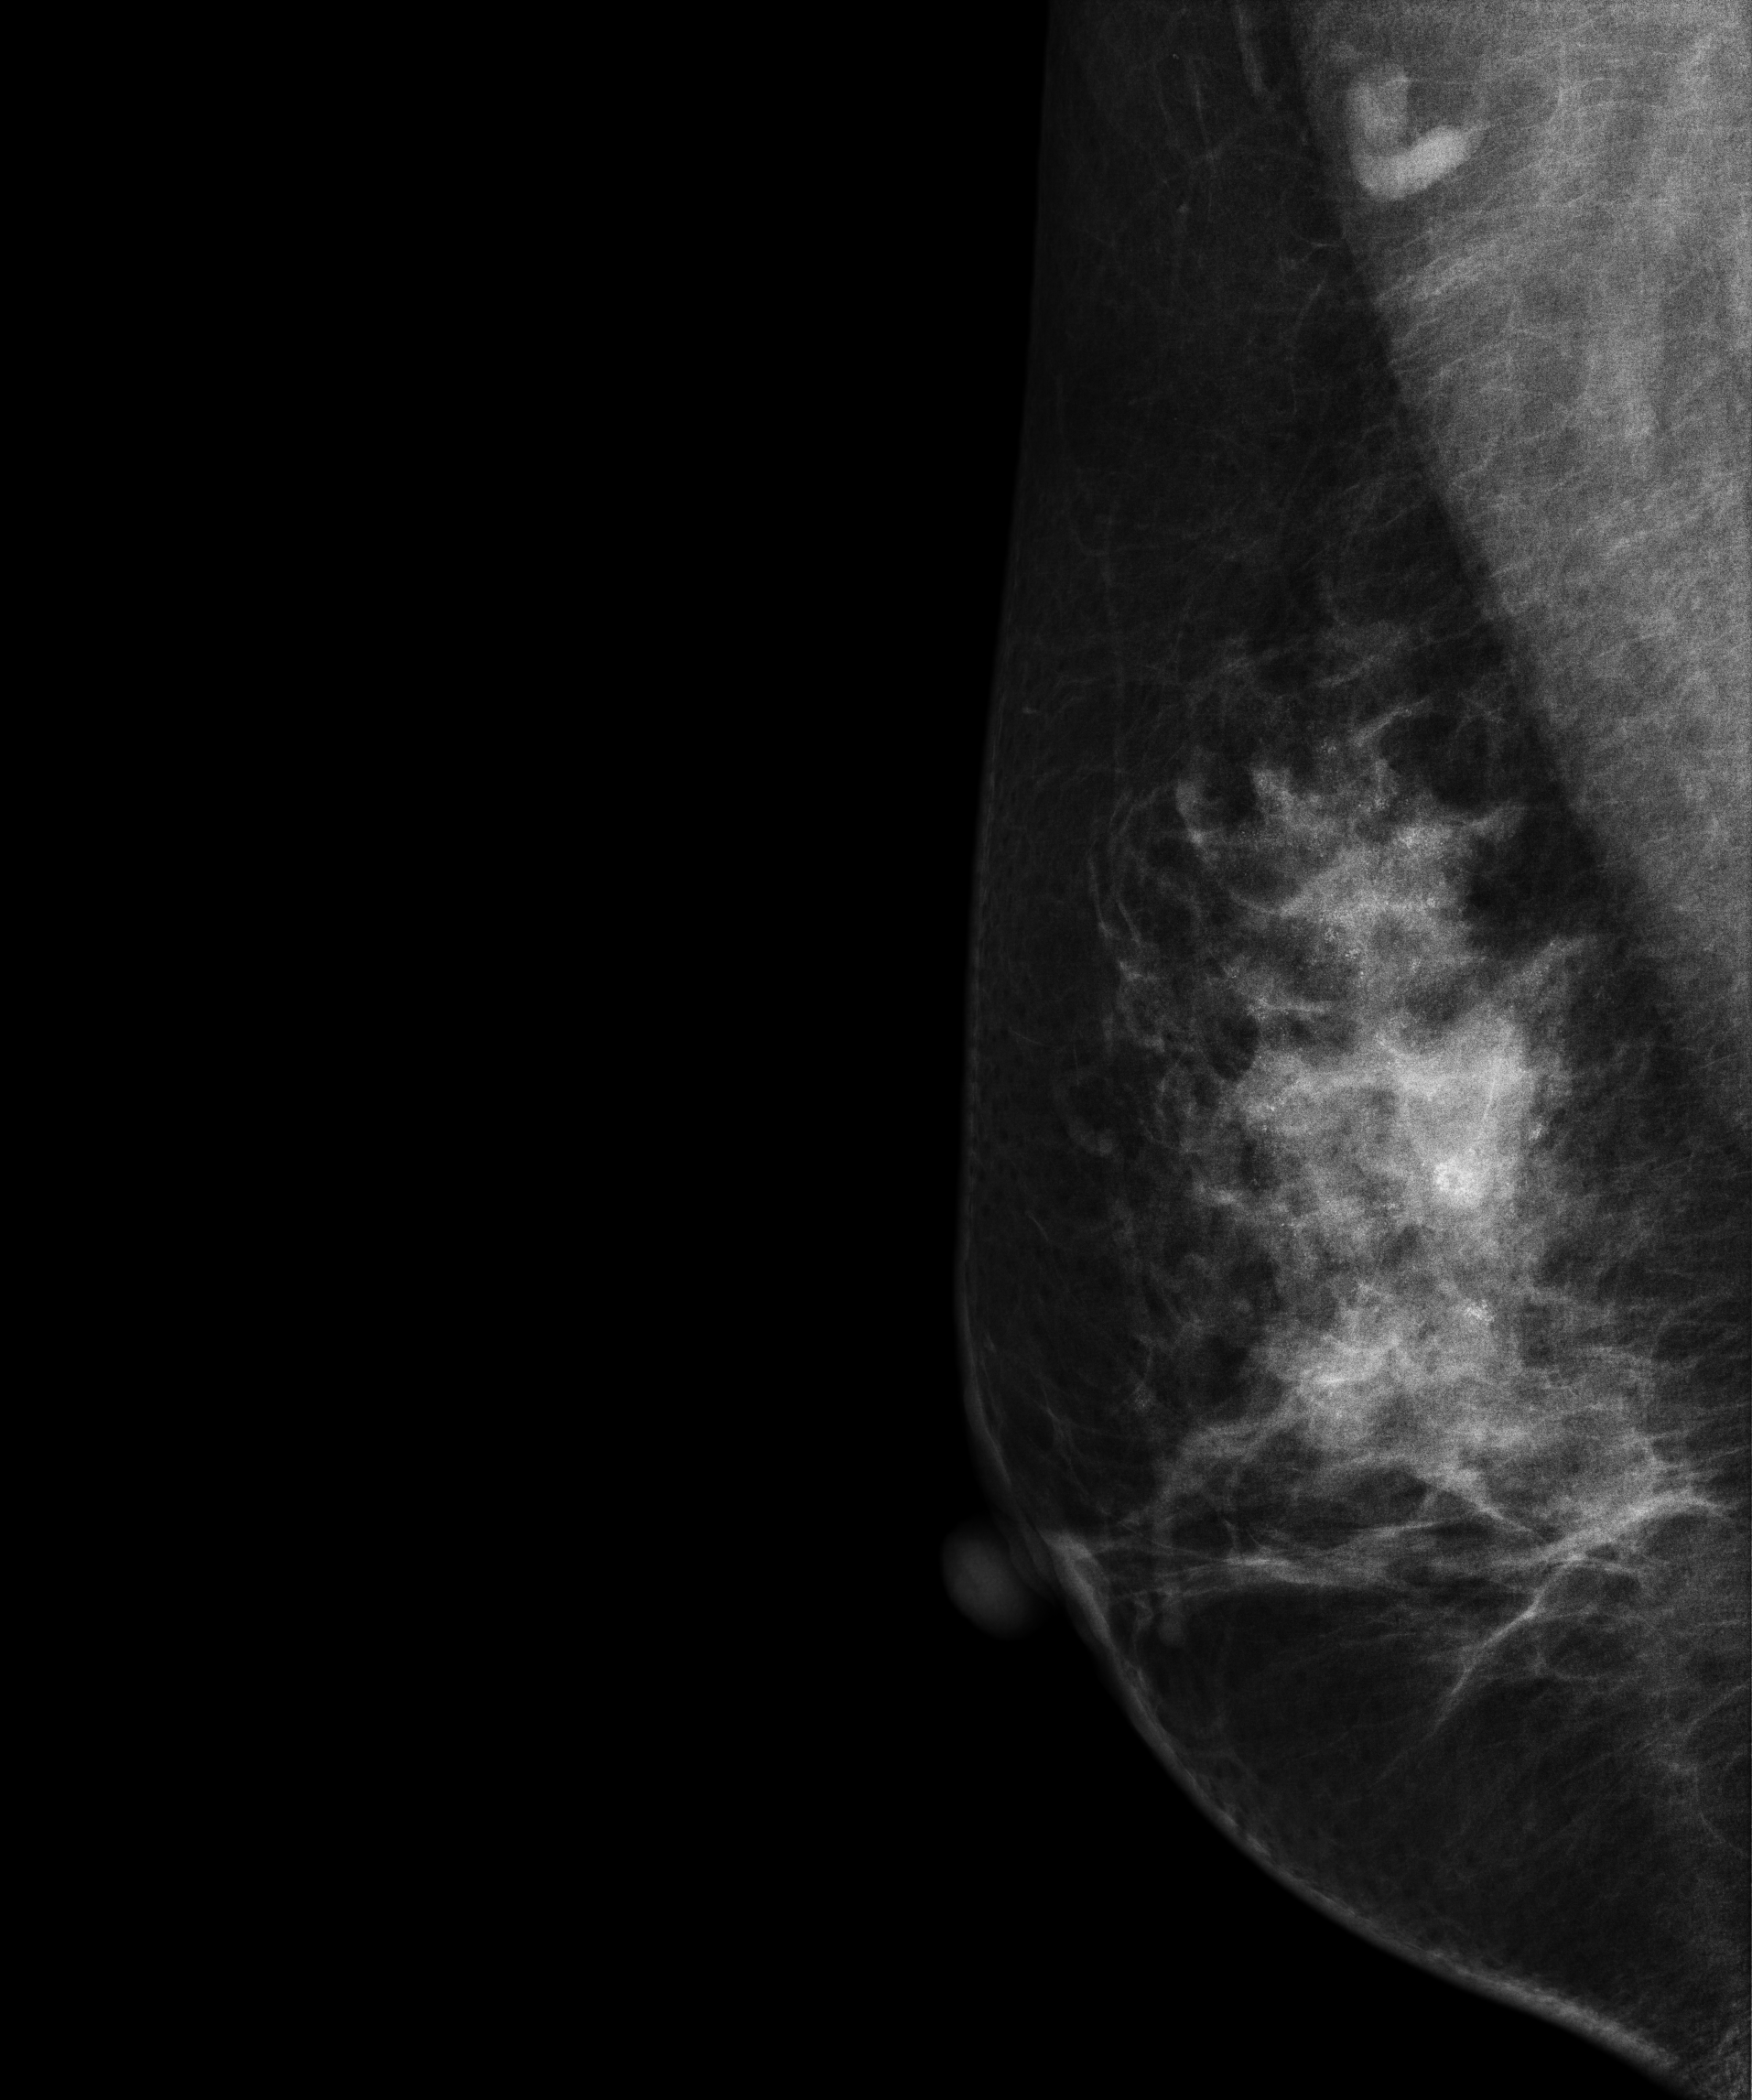
Mammogram — right MLO. Patient age 36.
This breast has a mass and calcifications, histologically confirmed malignant. Molecular subtype: luminal B.